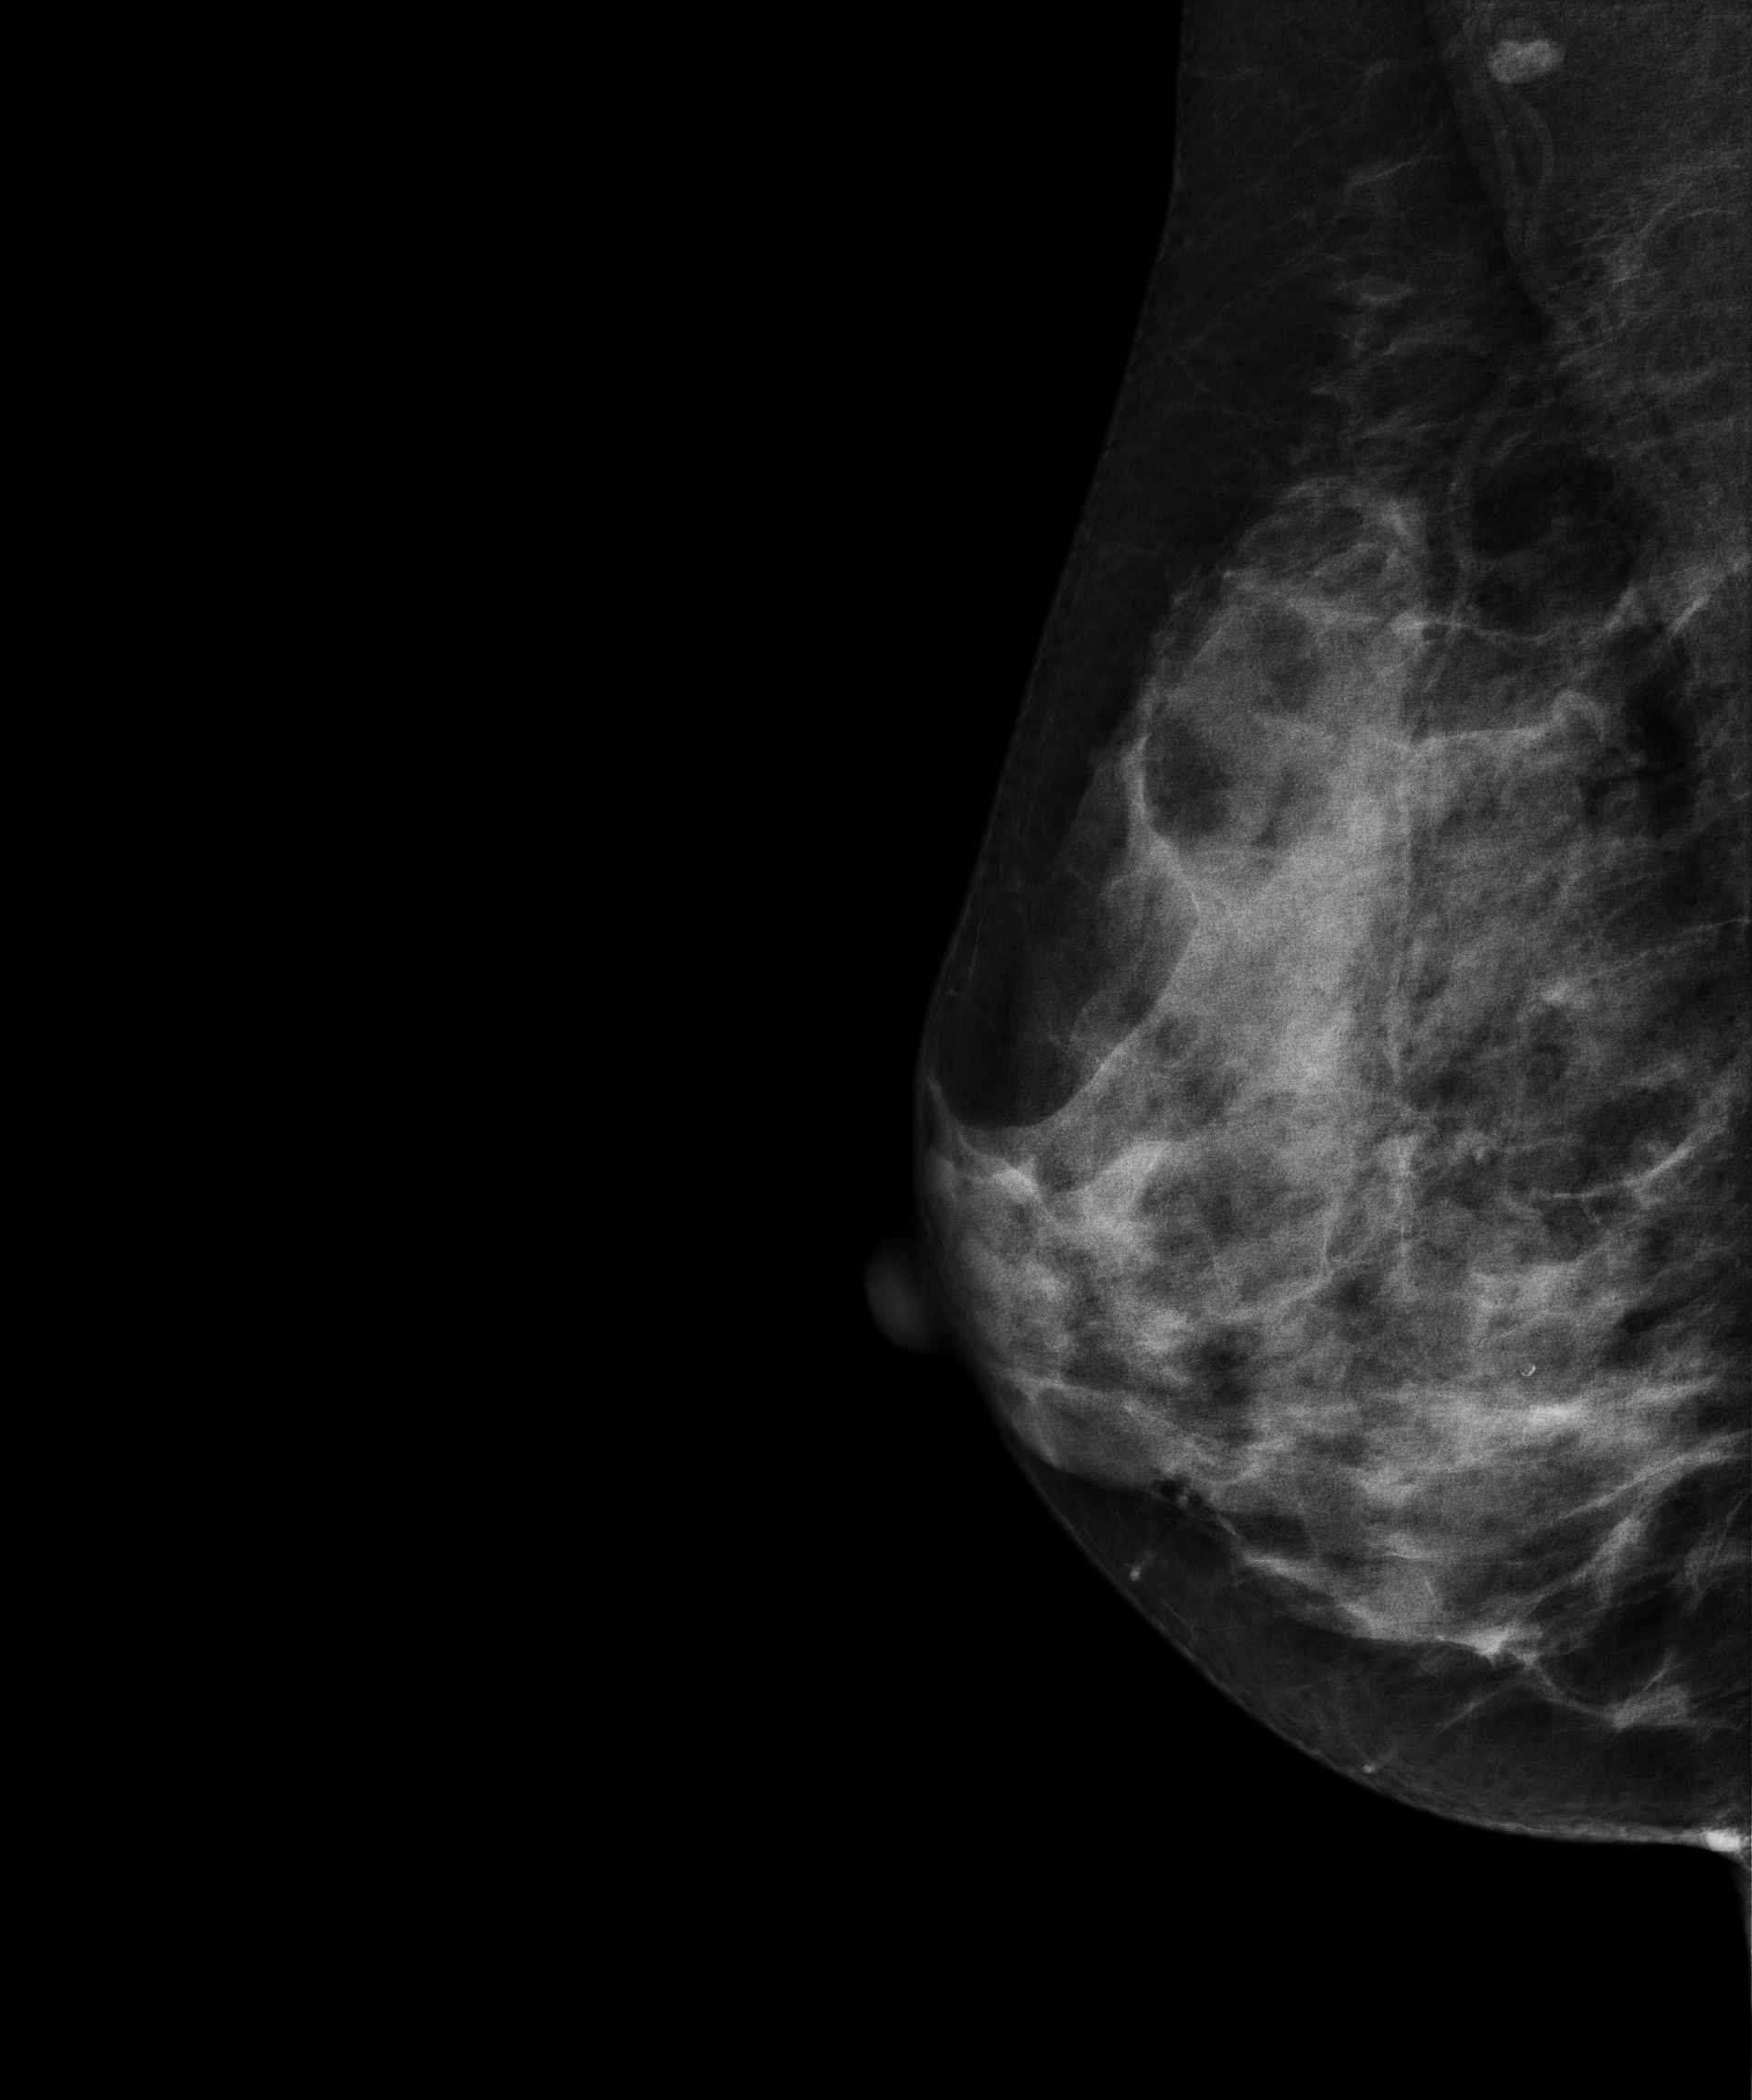
Mammogram, right breast, medio-lateral oblique view. 51 y/o patient.
Contralateral breast — no documented abnormality on this side.